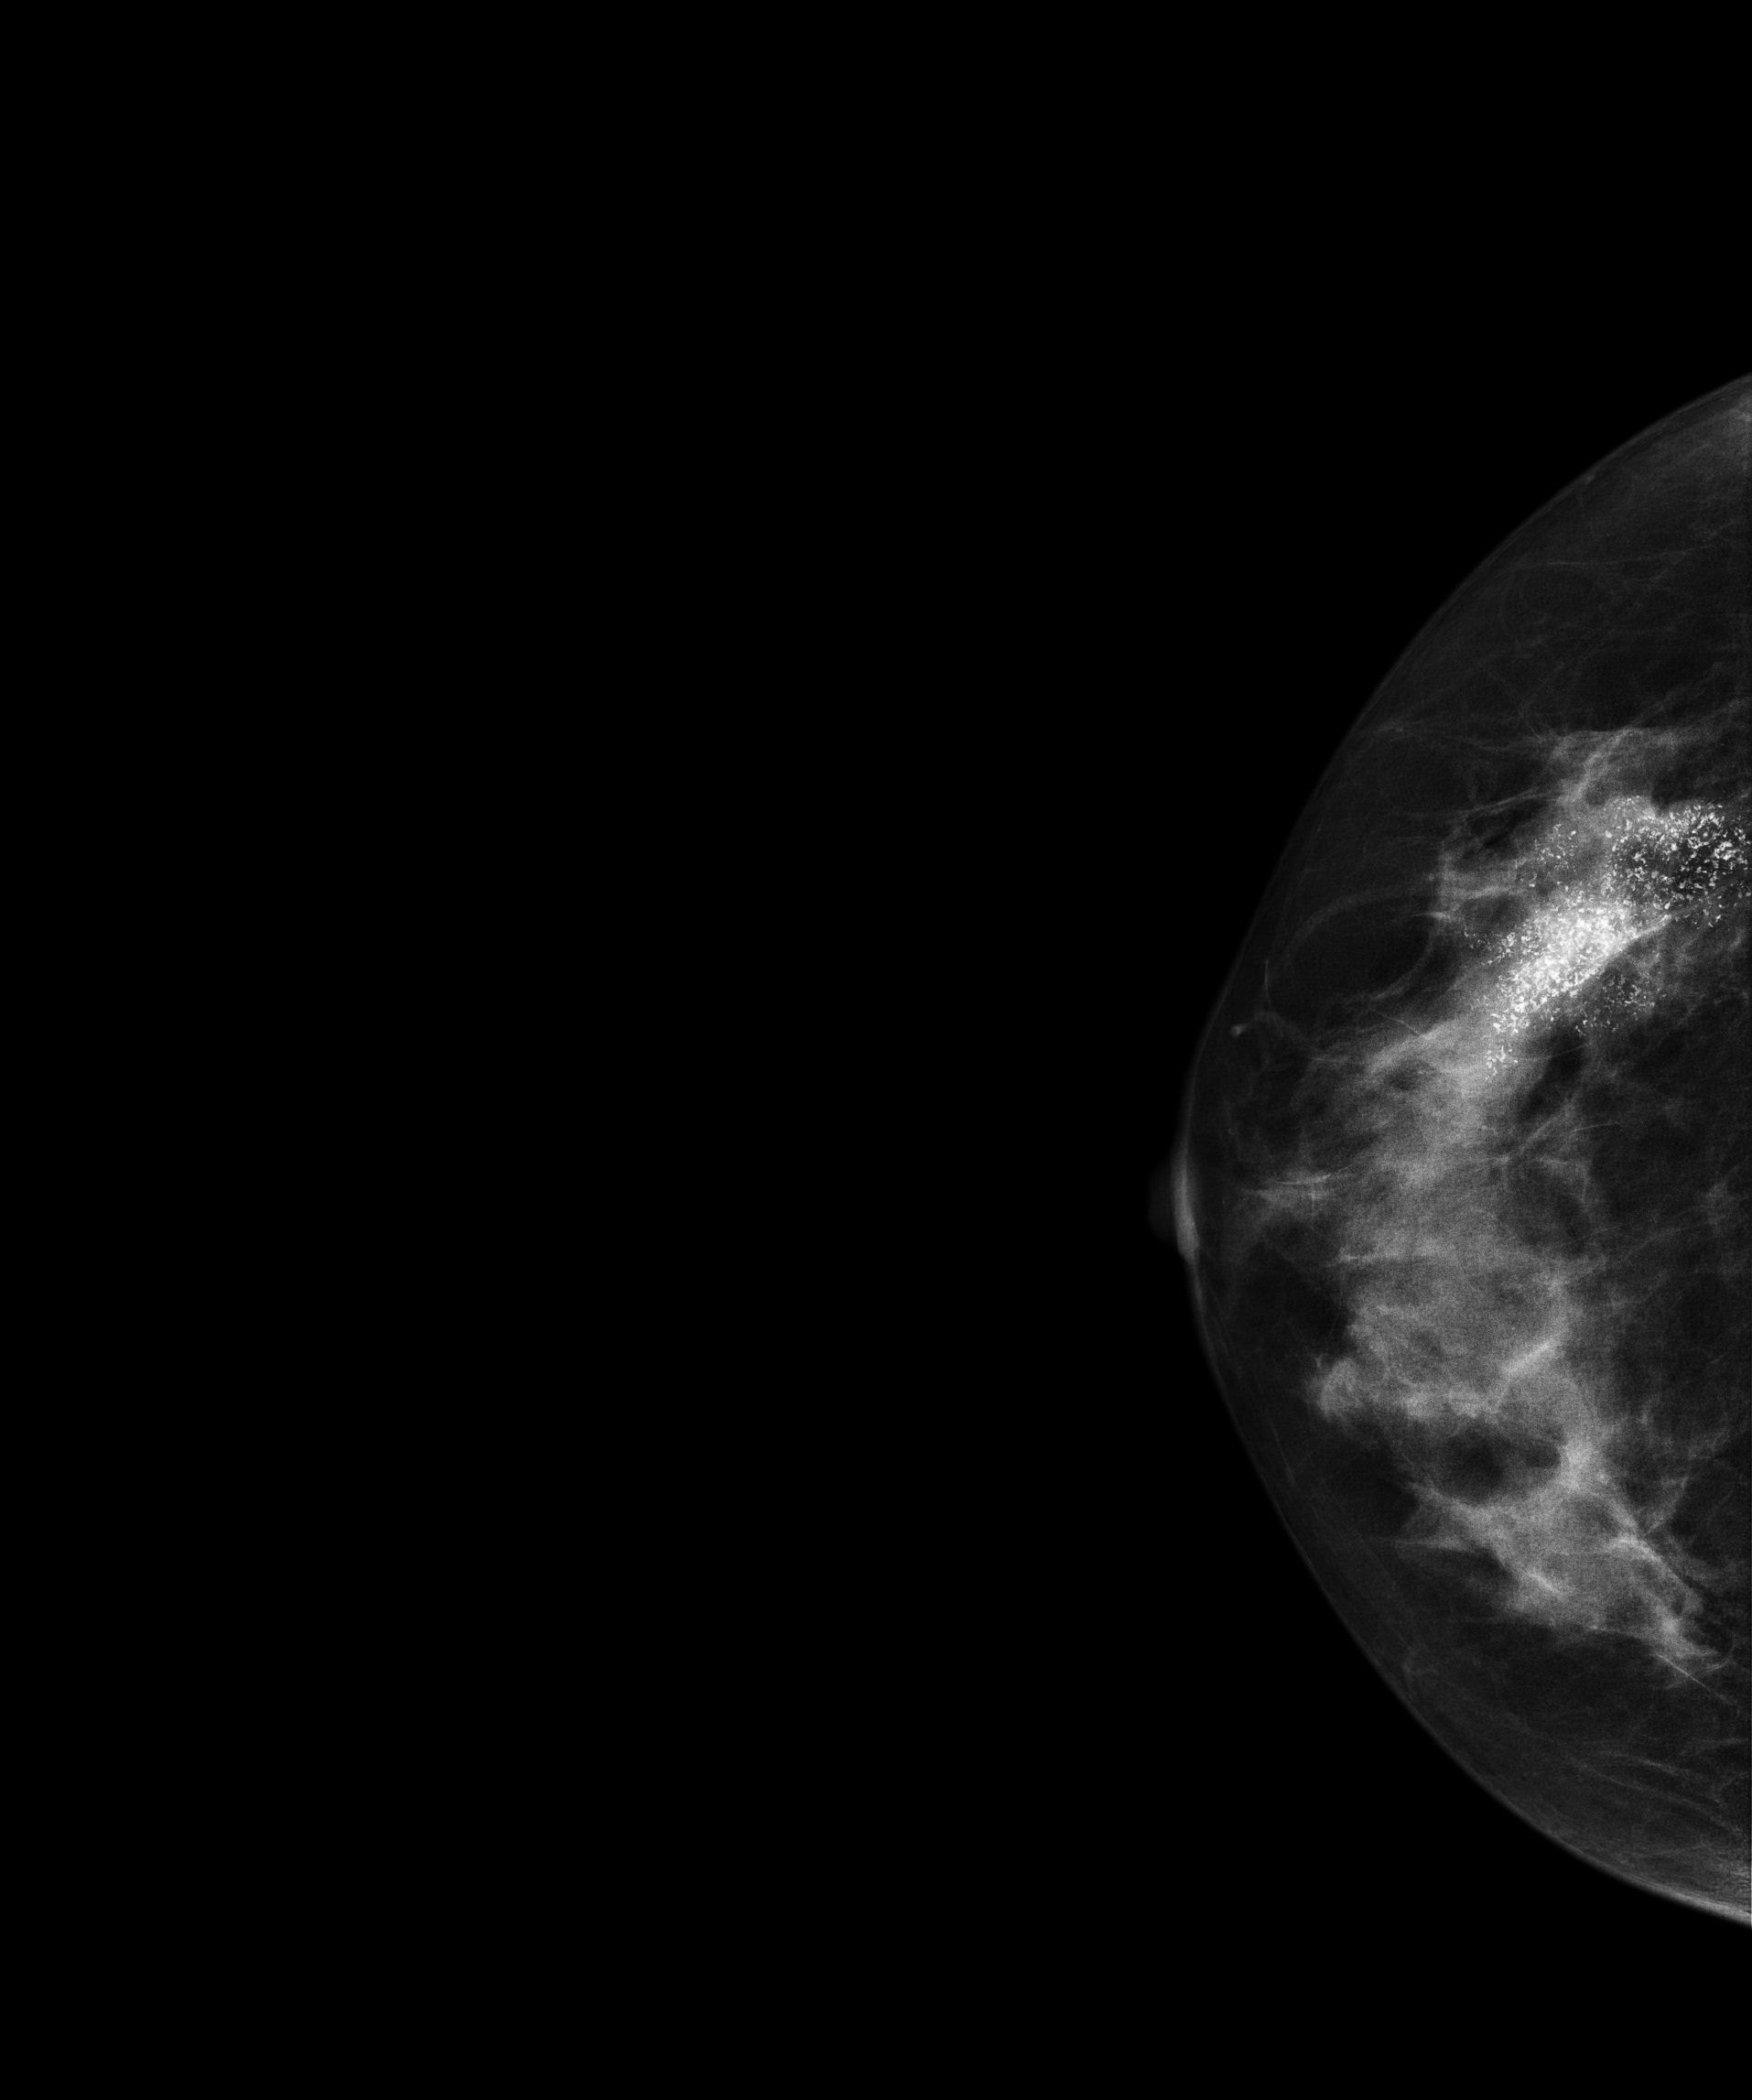
Cranio-caudal mammogram of the right breast. 50-year-old patient.
This breast has calcifications, biopsy-proven malignant.